Digital mammography. Left breast, CC projection. 42 y/o patient.
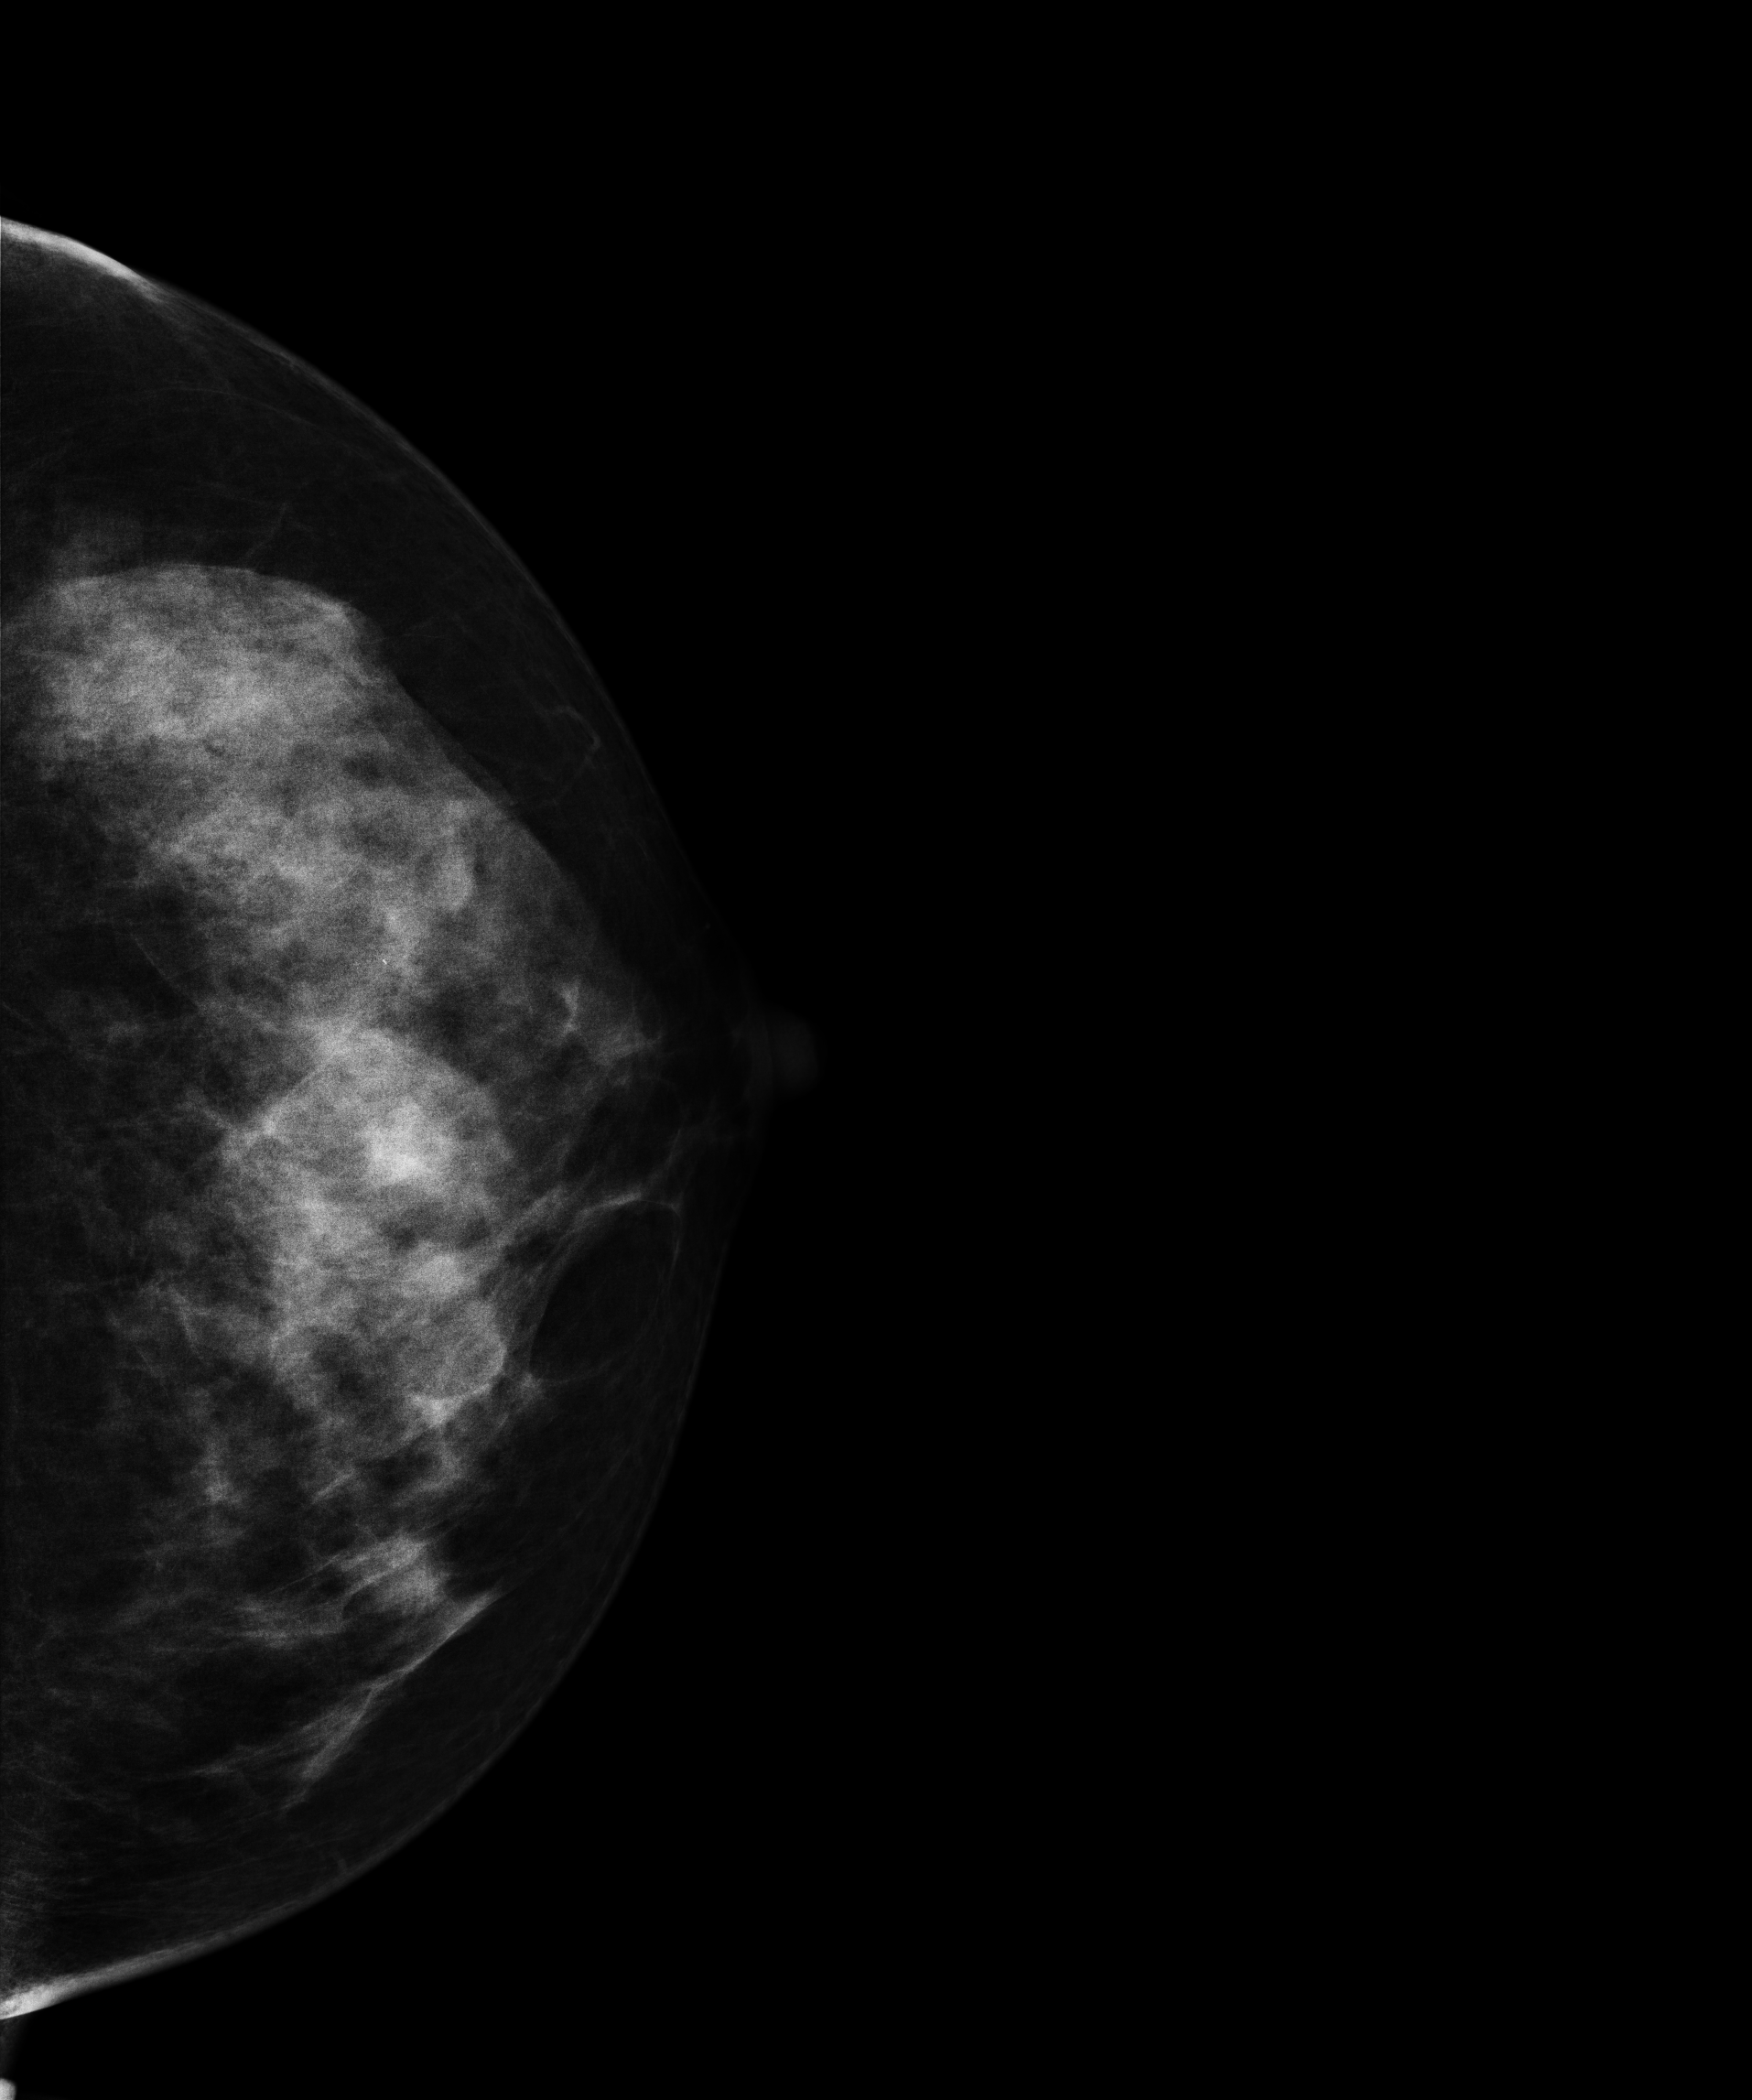
Contralateral breast — no documented abnormality on this side.